Mammogram, left breast, medio-lateral oblique view. 47 y/o patient.
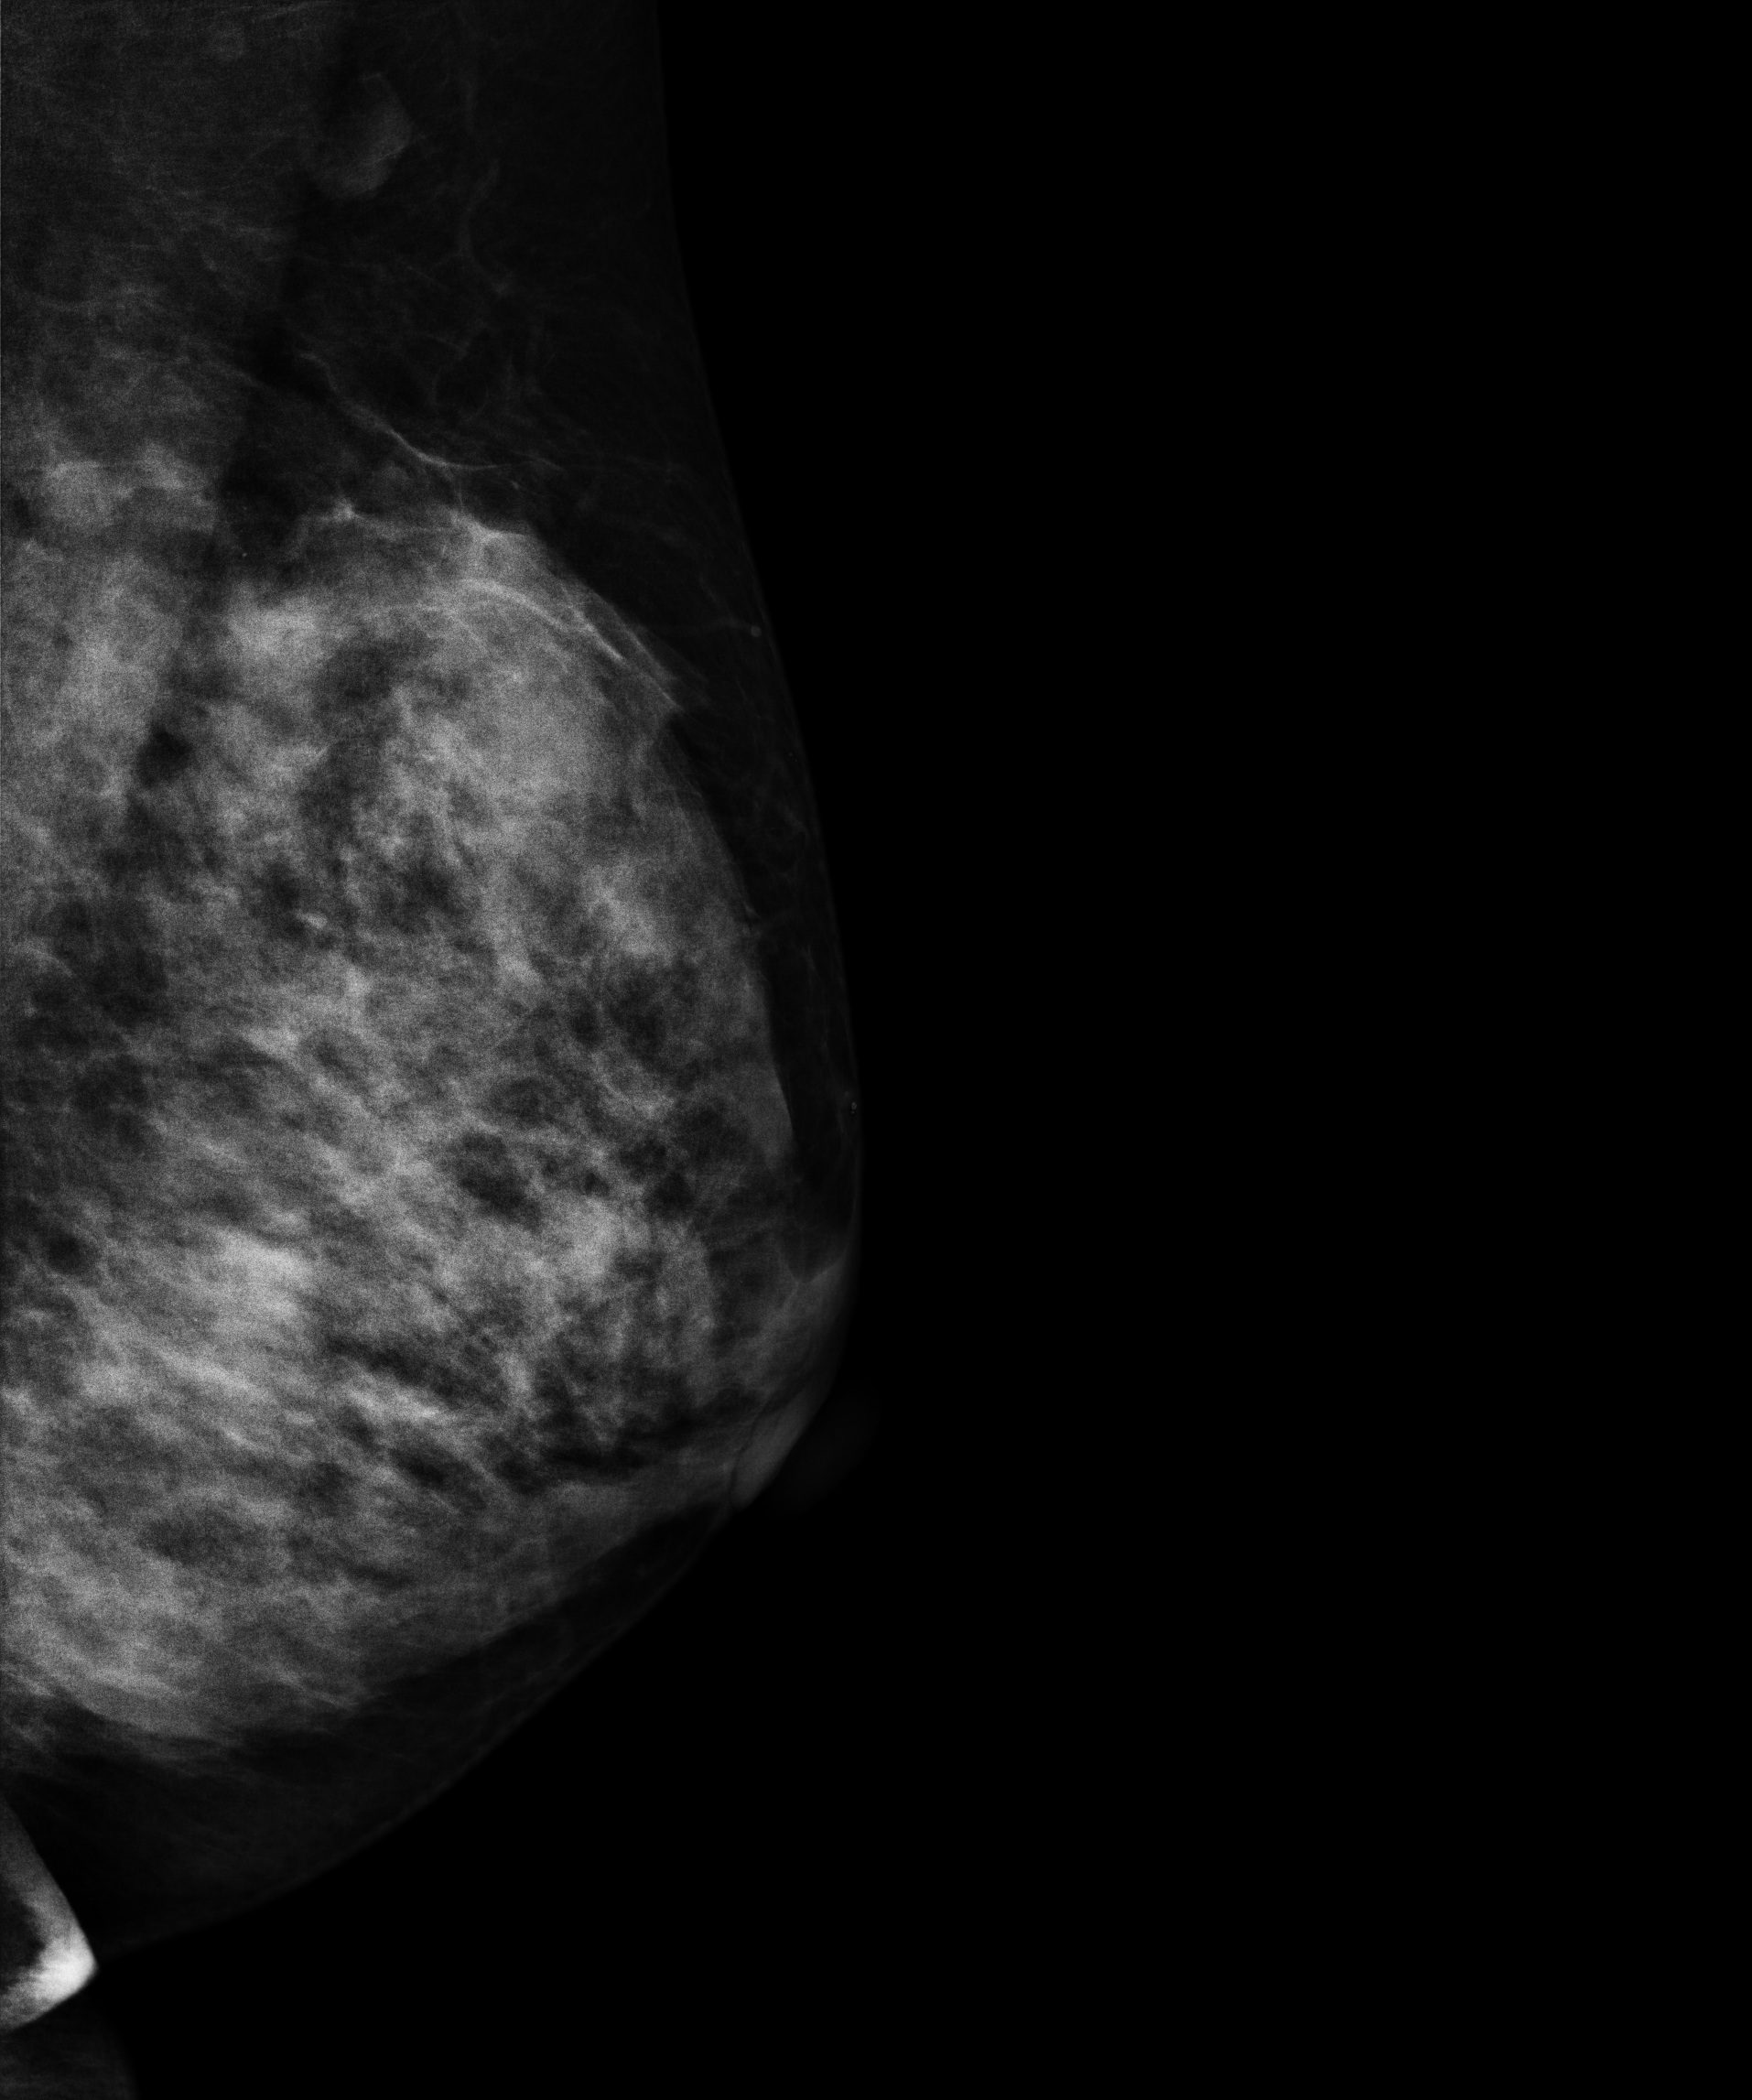
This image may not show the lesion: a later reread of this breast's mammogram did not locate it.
This breast has a mass, histologically confirmed malignant. Molecular subtype: luminal A.